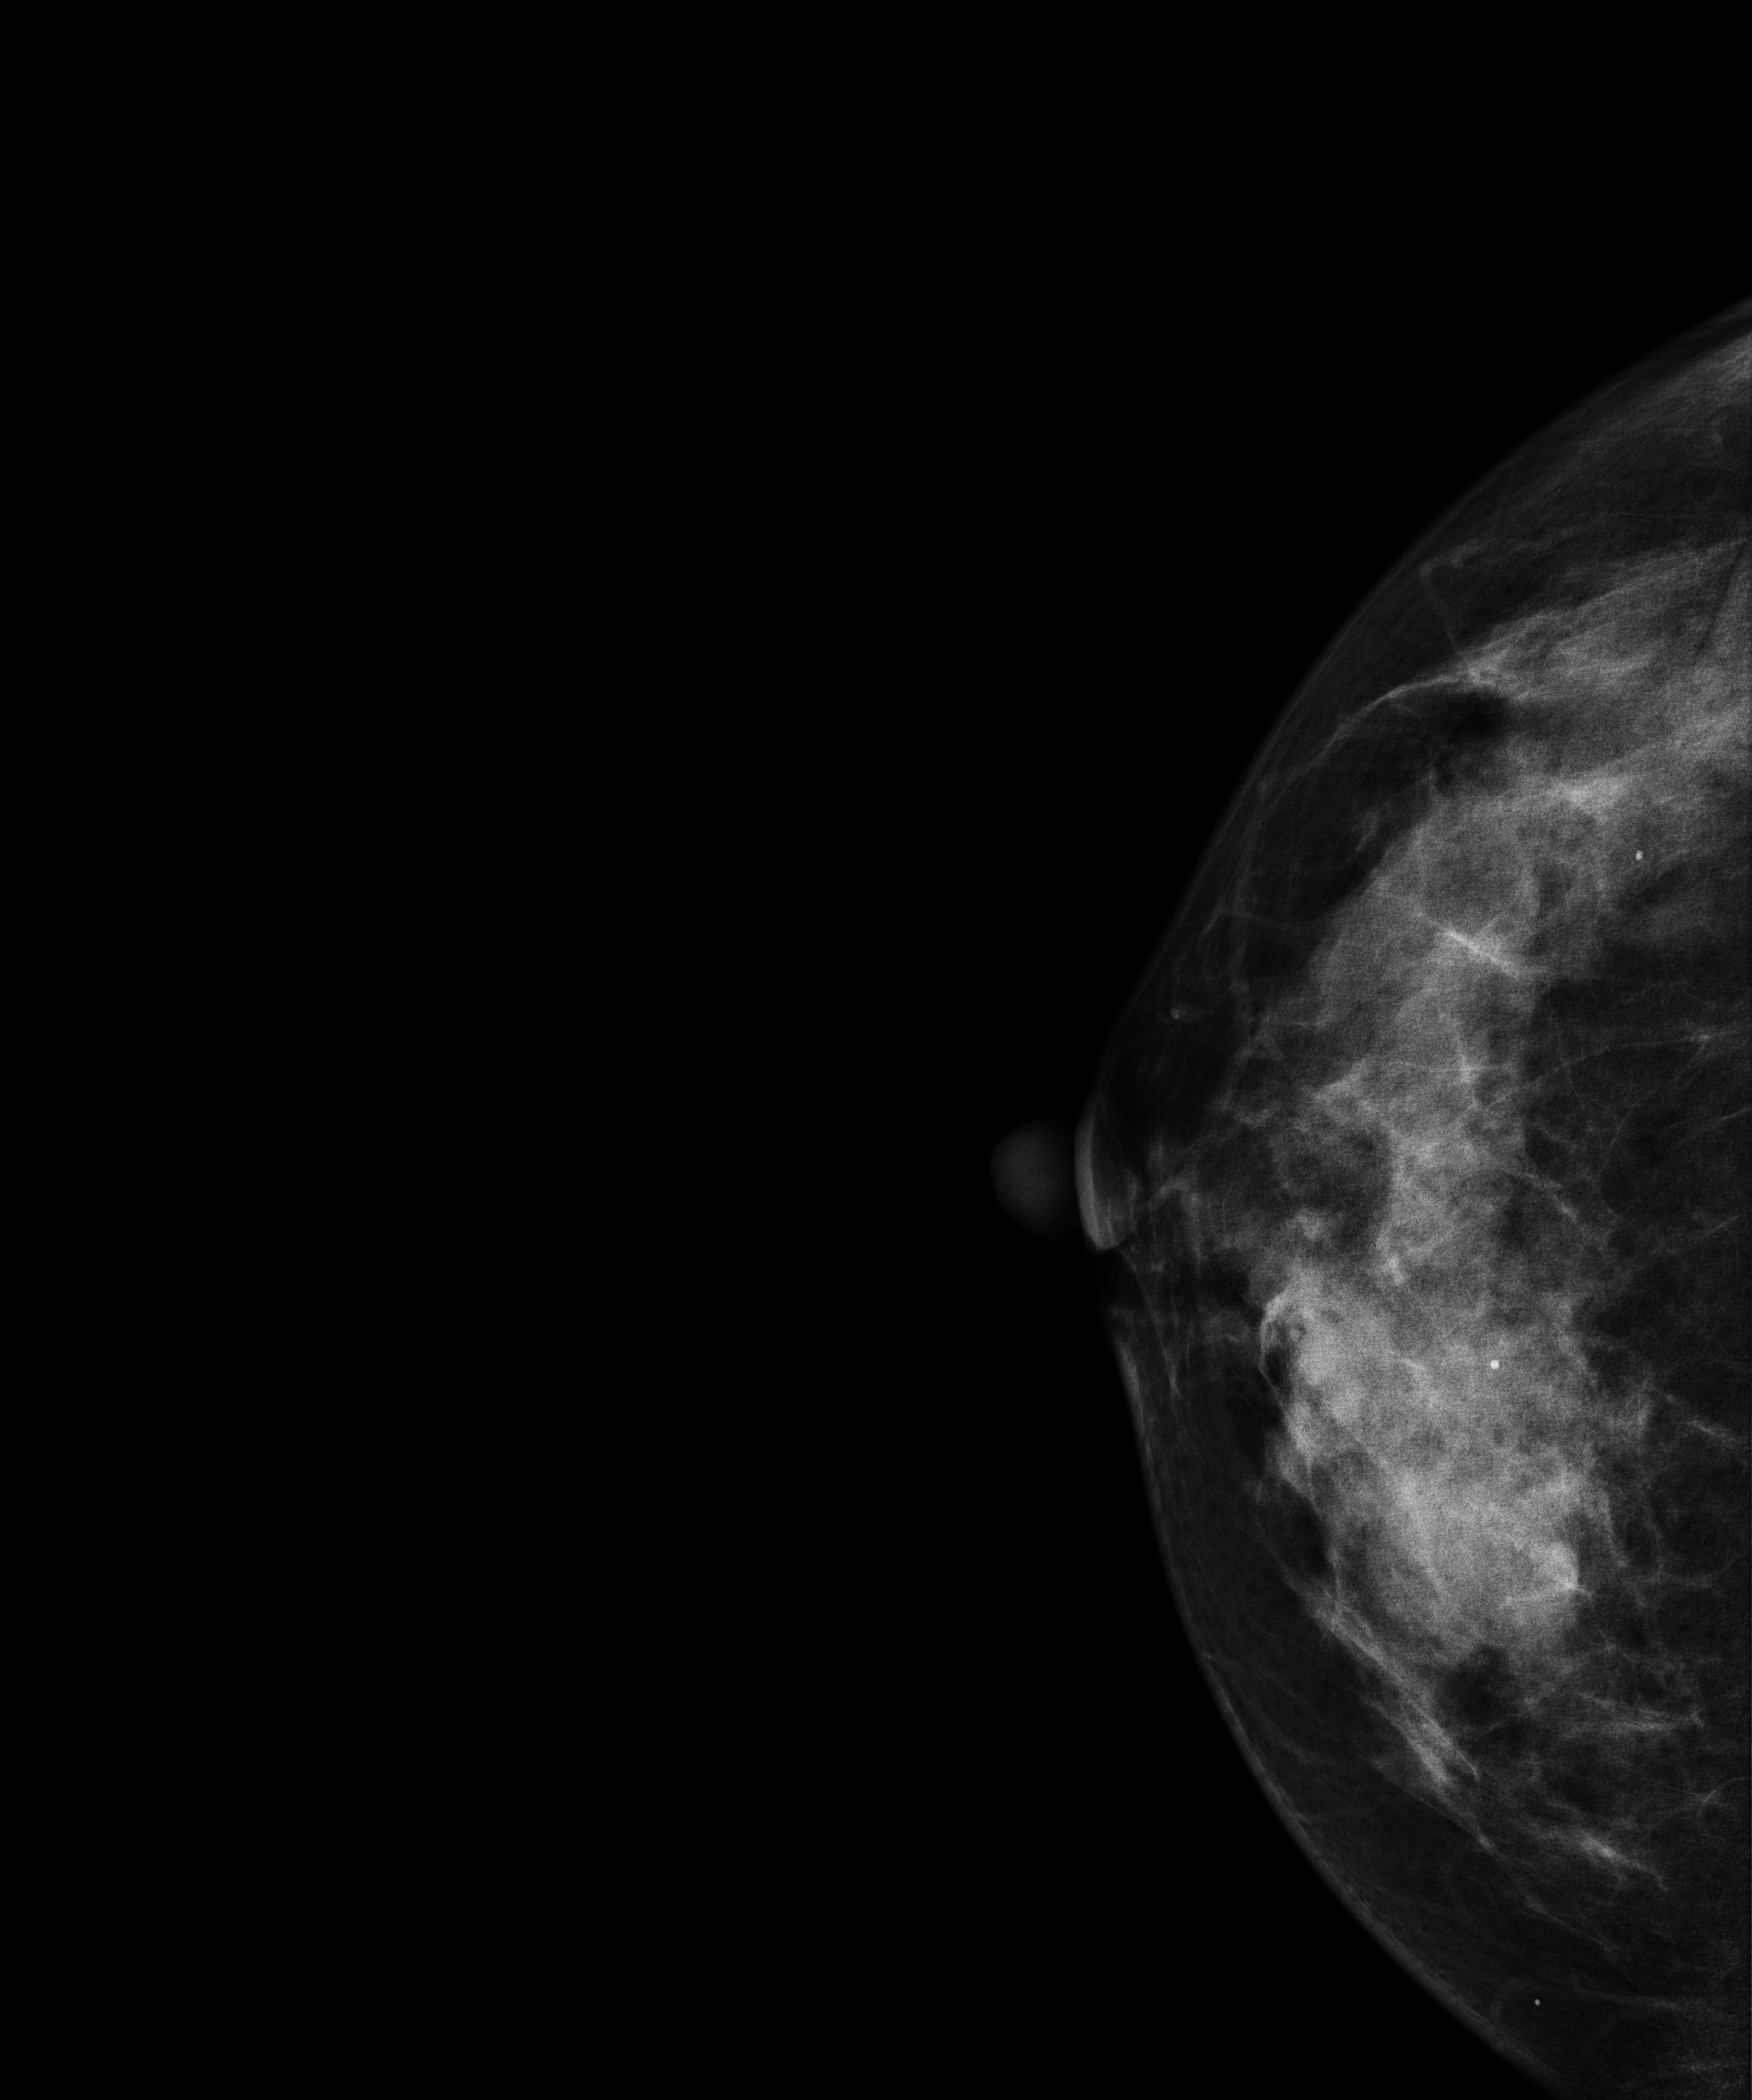
Mammogram — right CC. 39-year-old patient.
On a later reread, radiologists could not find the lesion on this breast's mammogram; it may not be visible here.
This breast has a mass and calcifications, histologically confirmed benign.